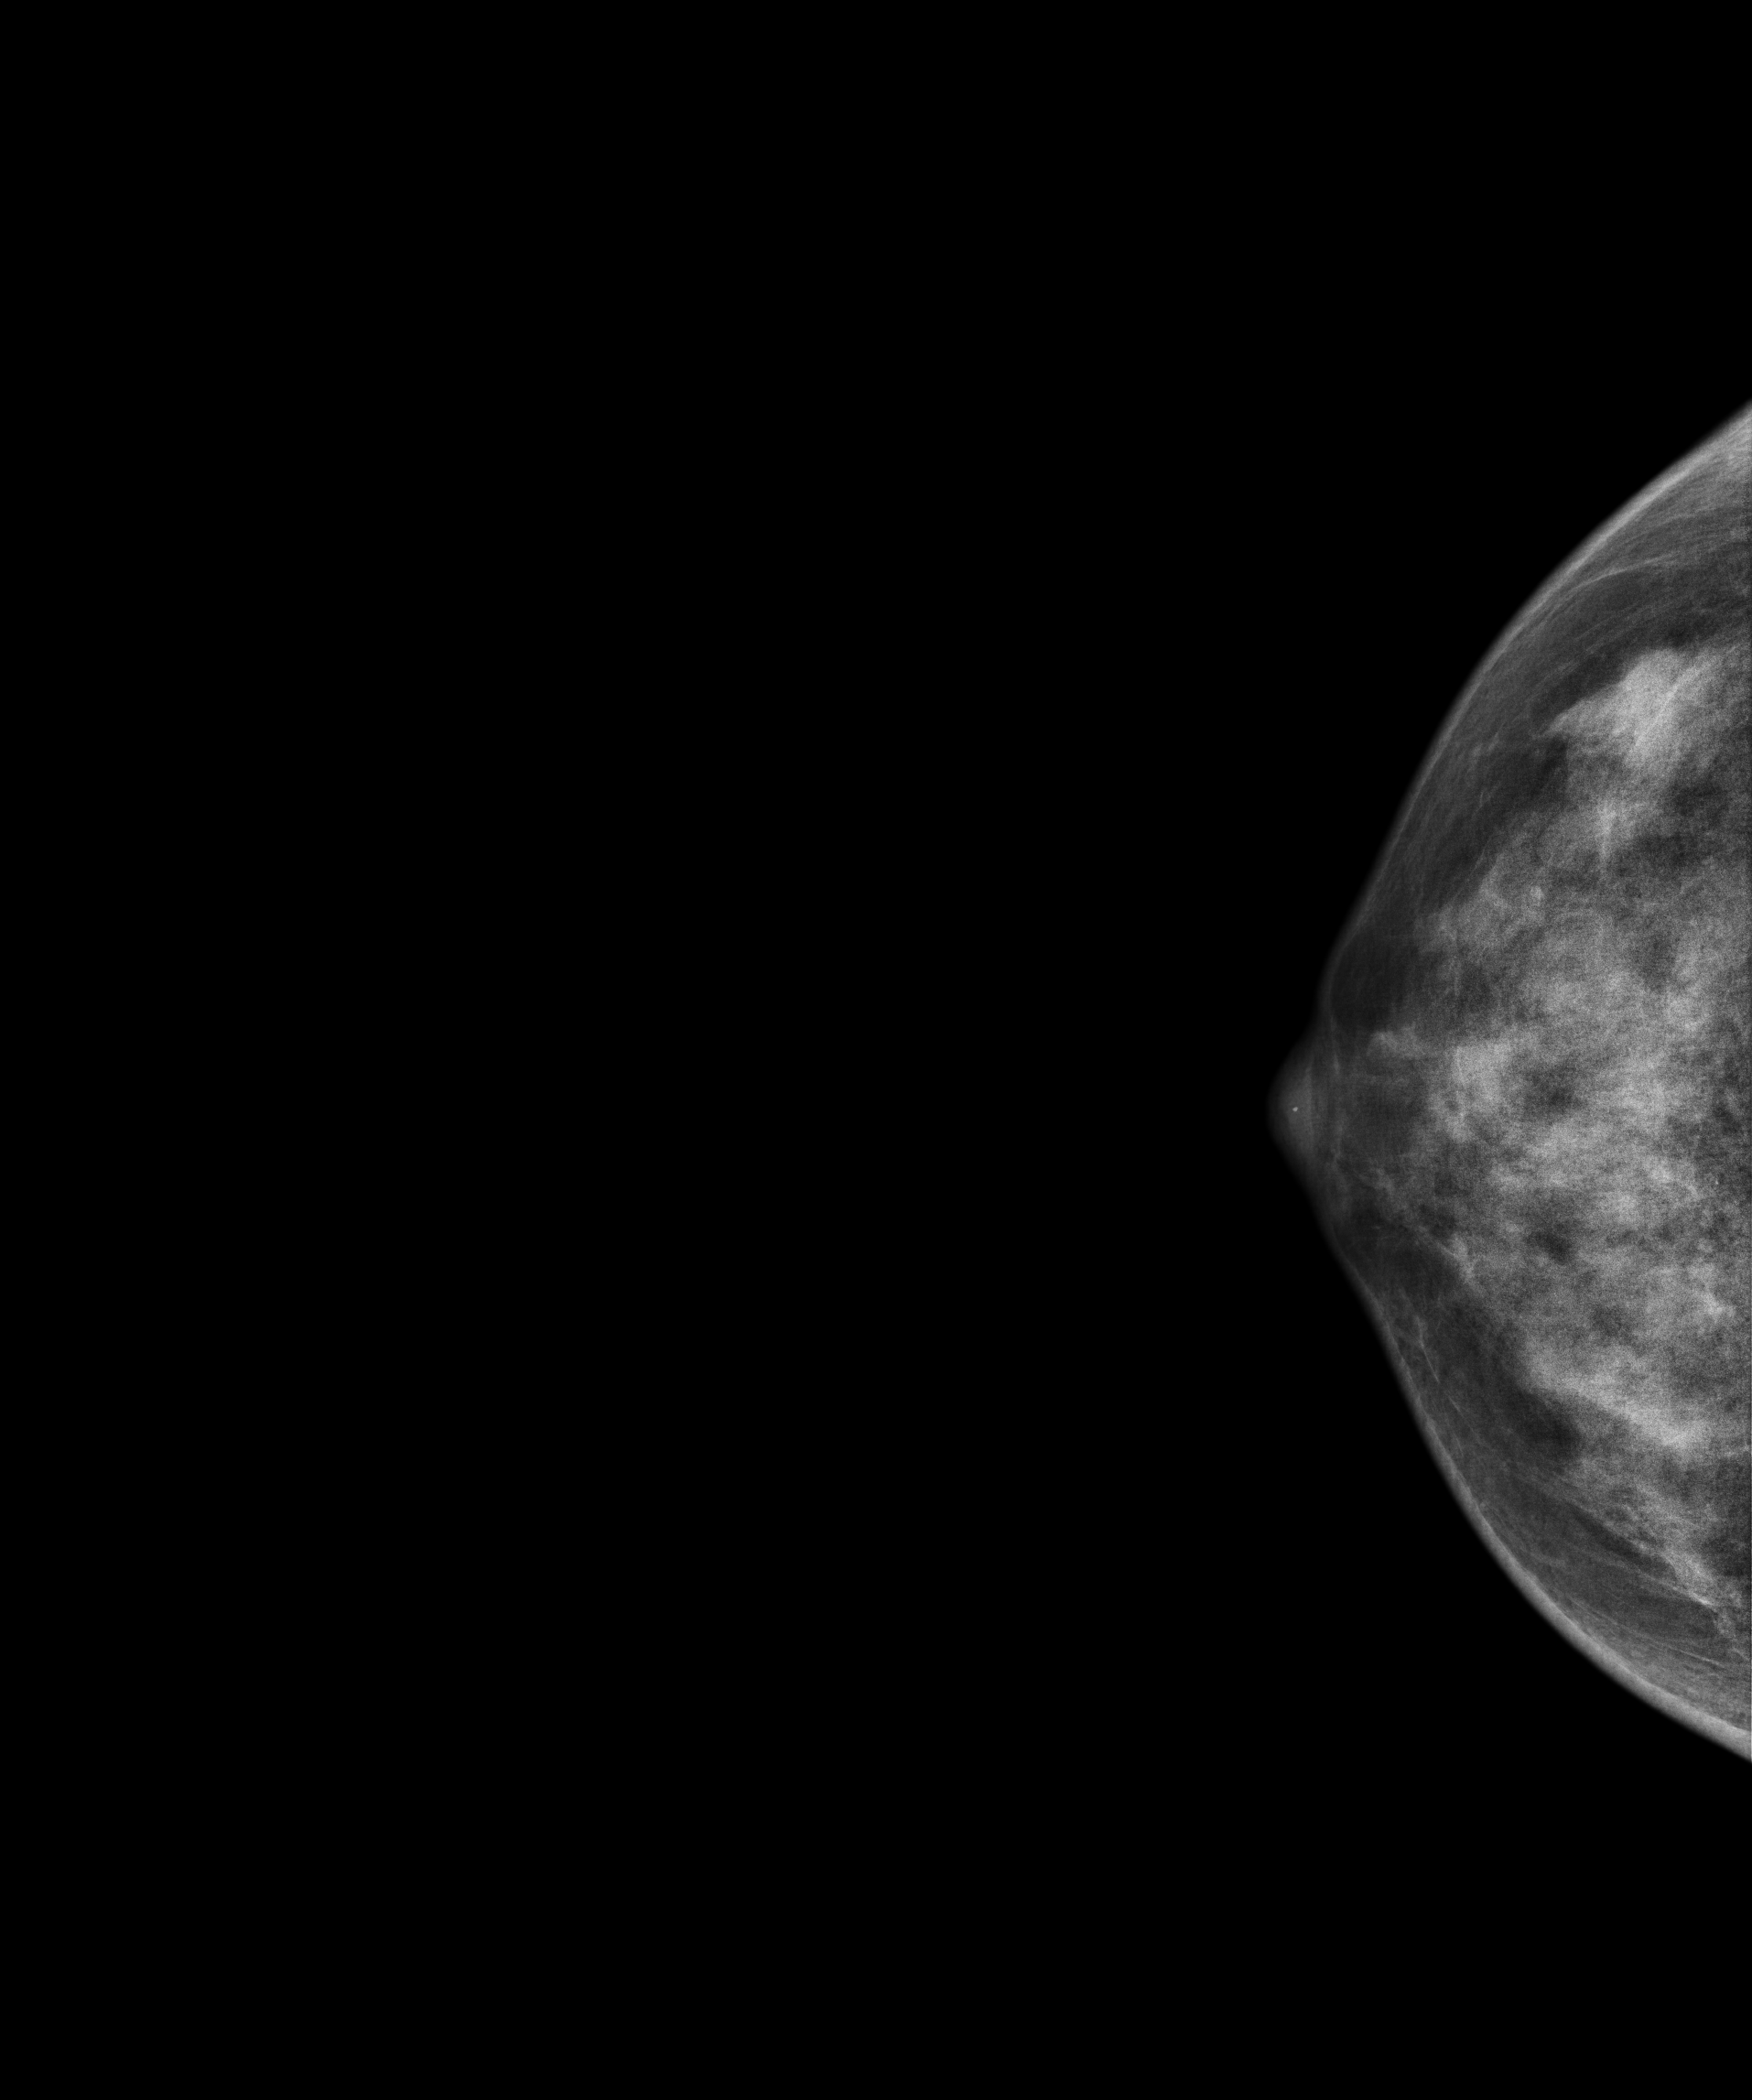
Right-breast mammogram, cranio-caudal. 42 y/o patient.
This breast has a mass, biopsy-proven malignant. Molecular subtype: HER2-enriched.